Digital mammography. Left breast, MLO projection. 66-year-old patient.
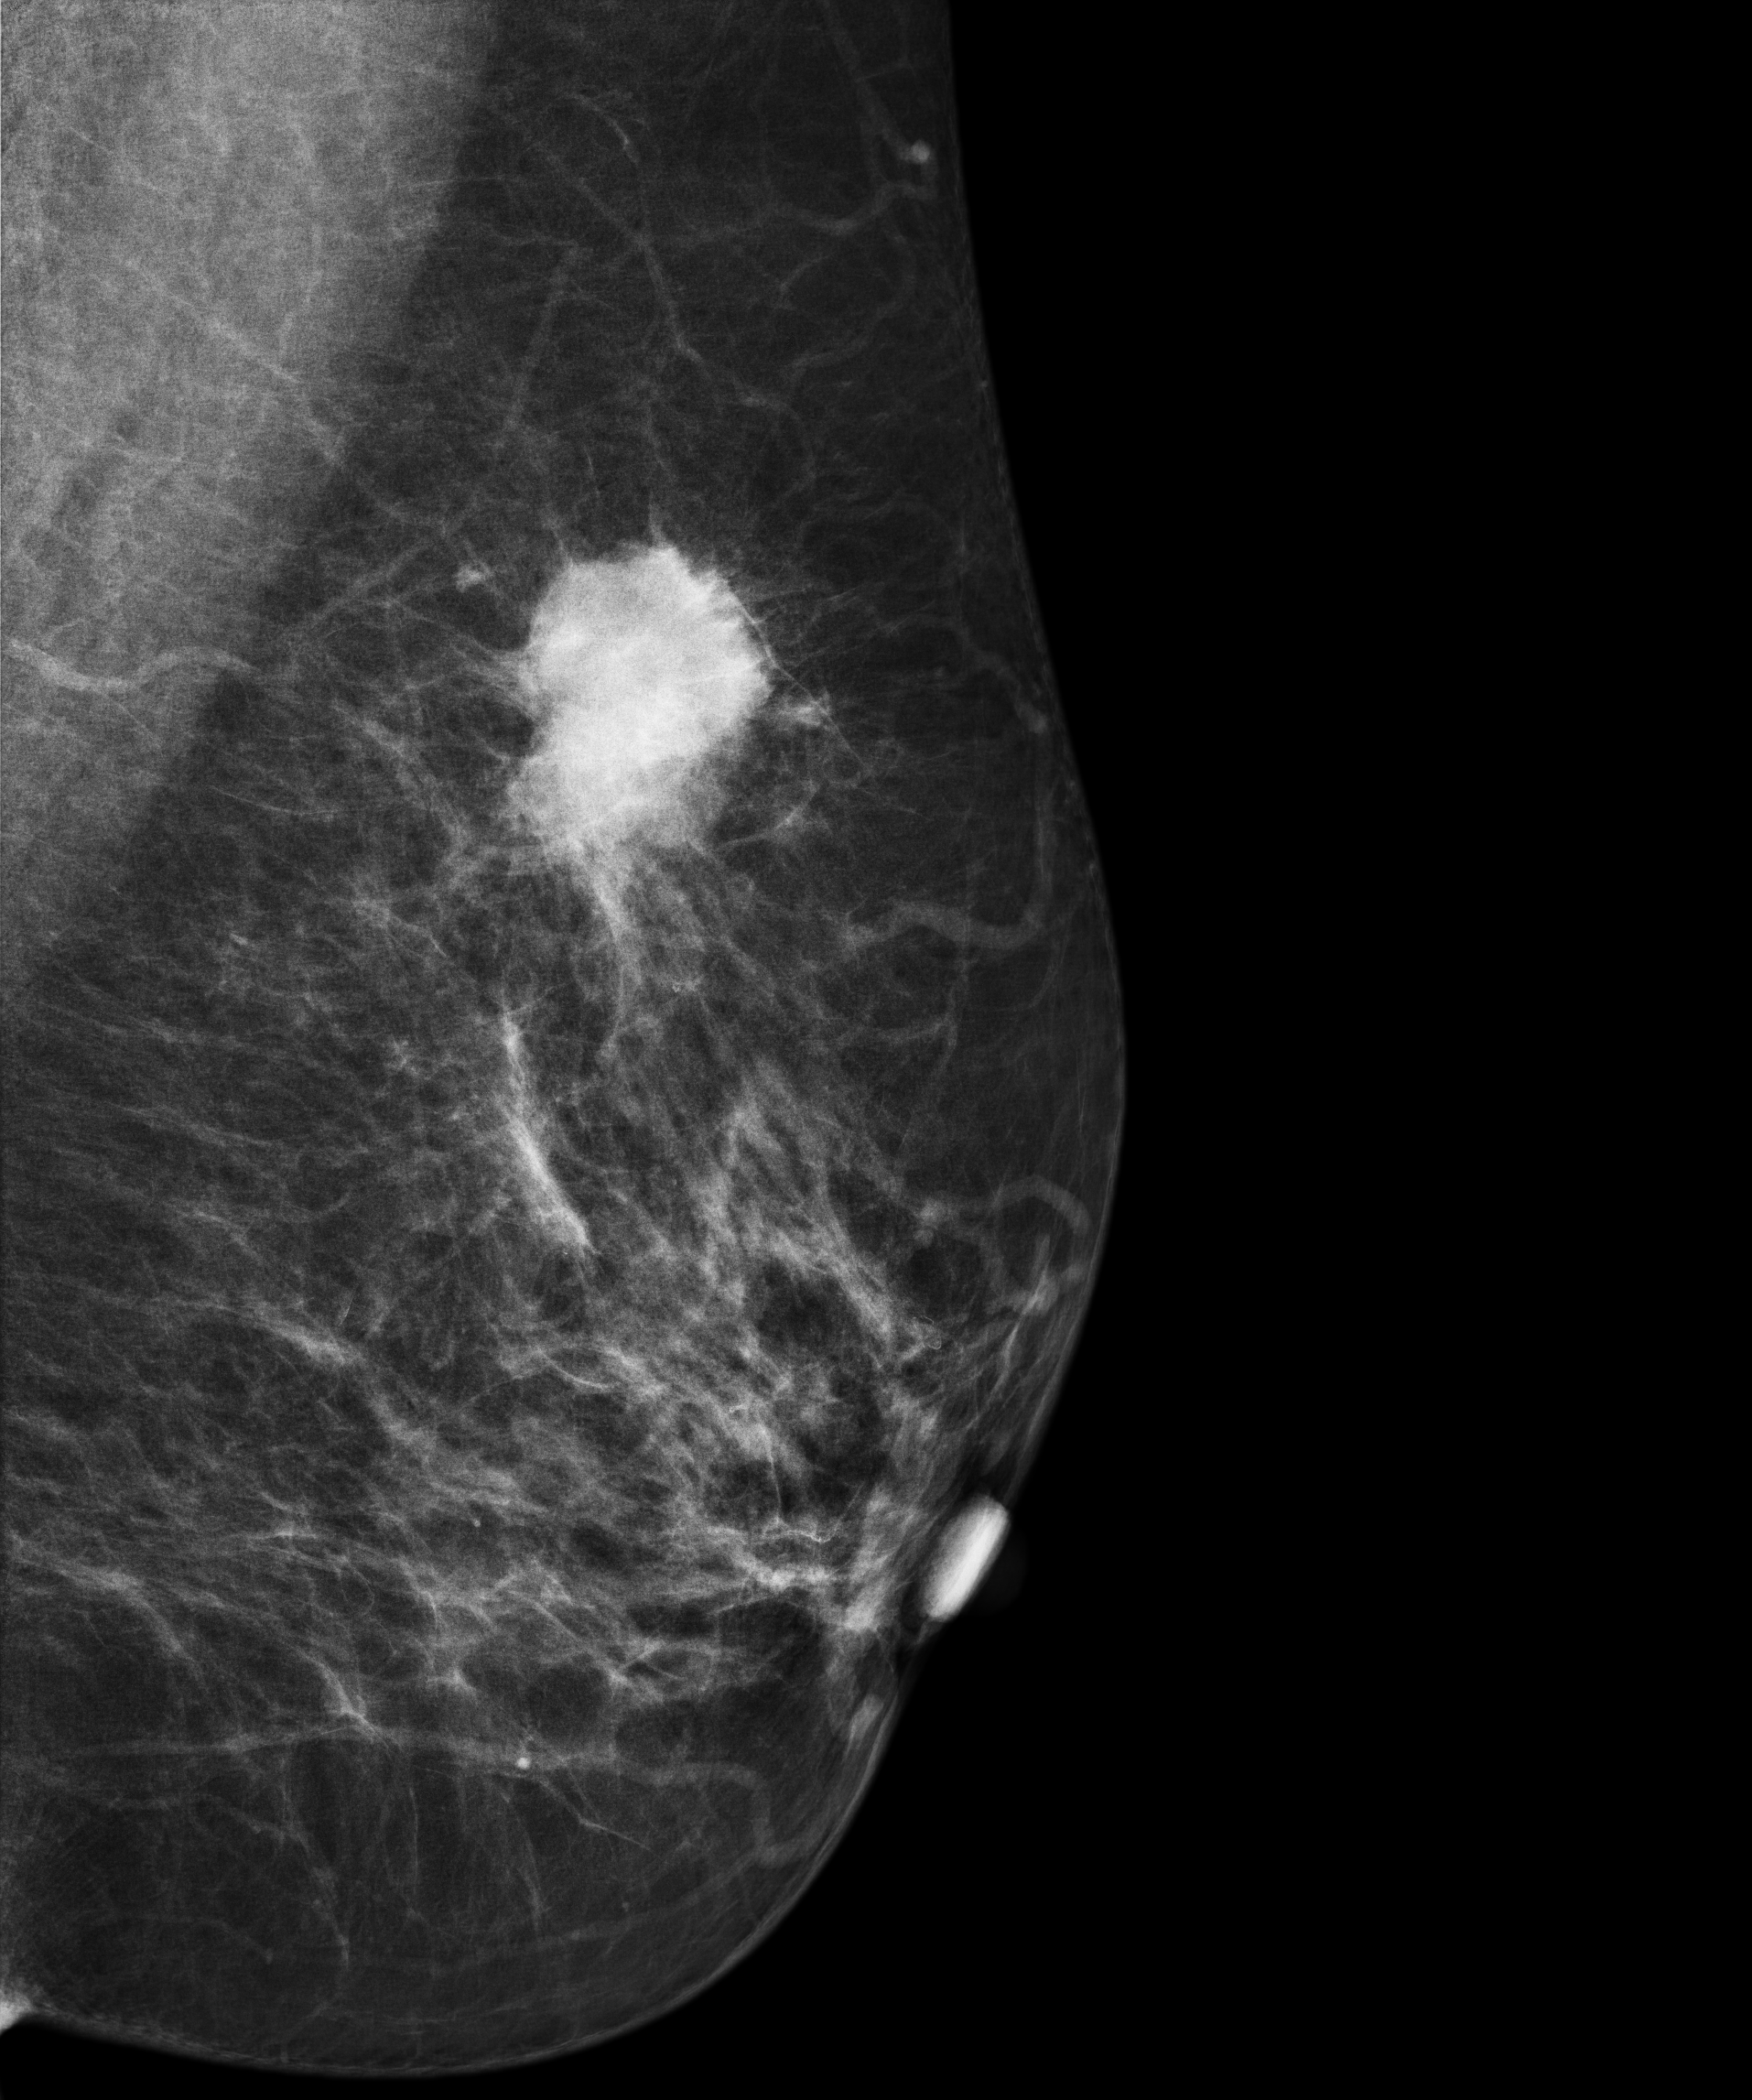
This breast has a mass, biopsy-proven malignant. Molecular subtype: luminal B.